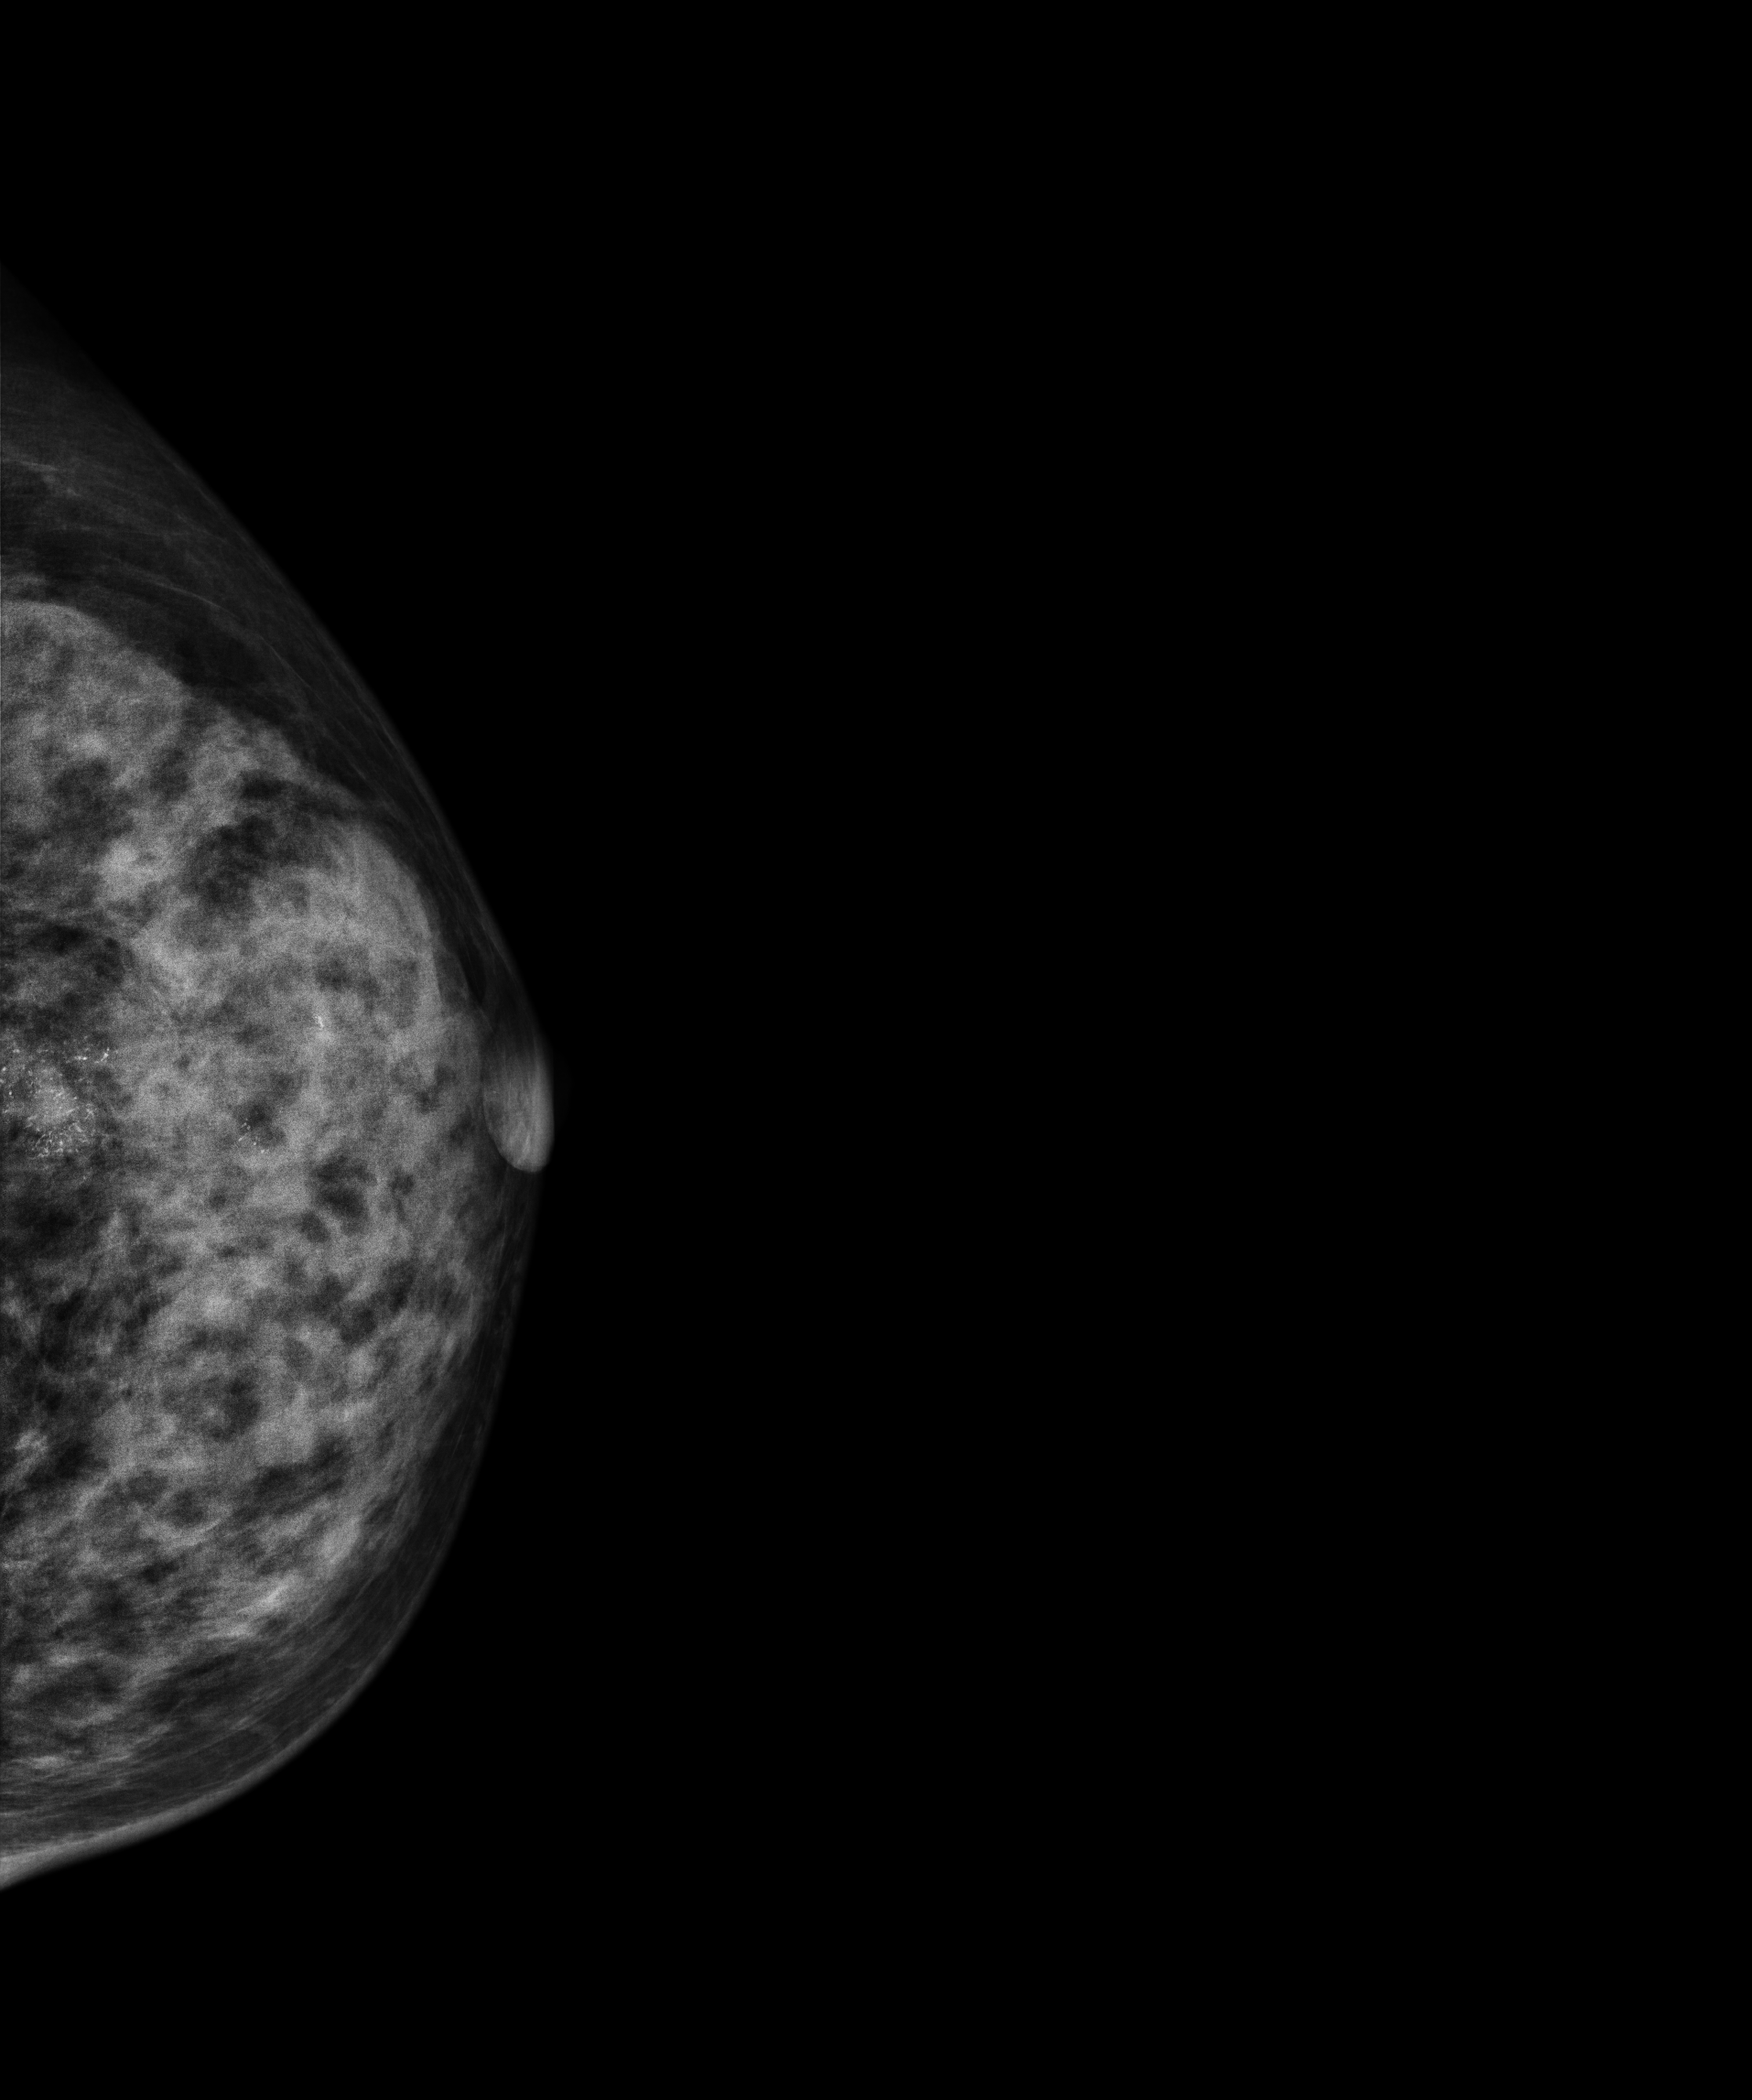
Digital mammography. Left breast, cranio-caudal projection. Patient age 45.
This breast has a mass and calcifications, pathology-confirmed malignant.